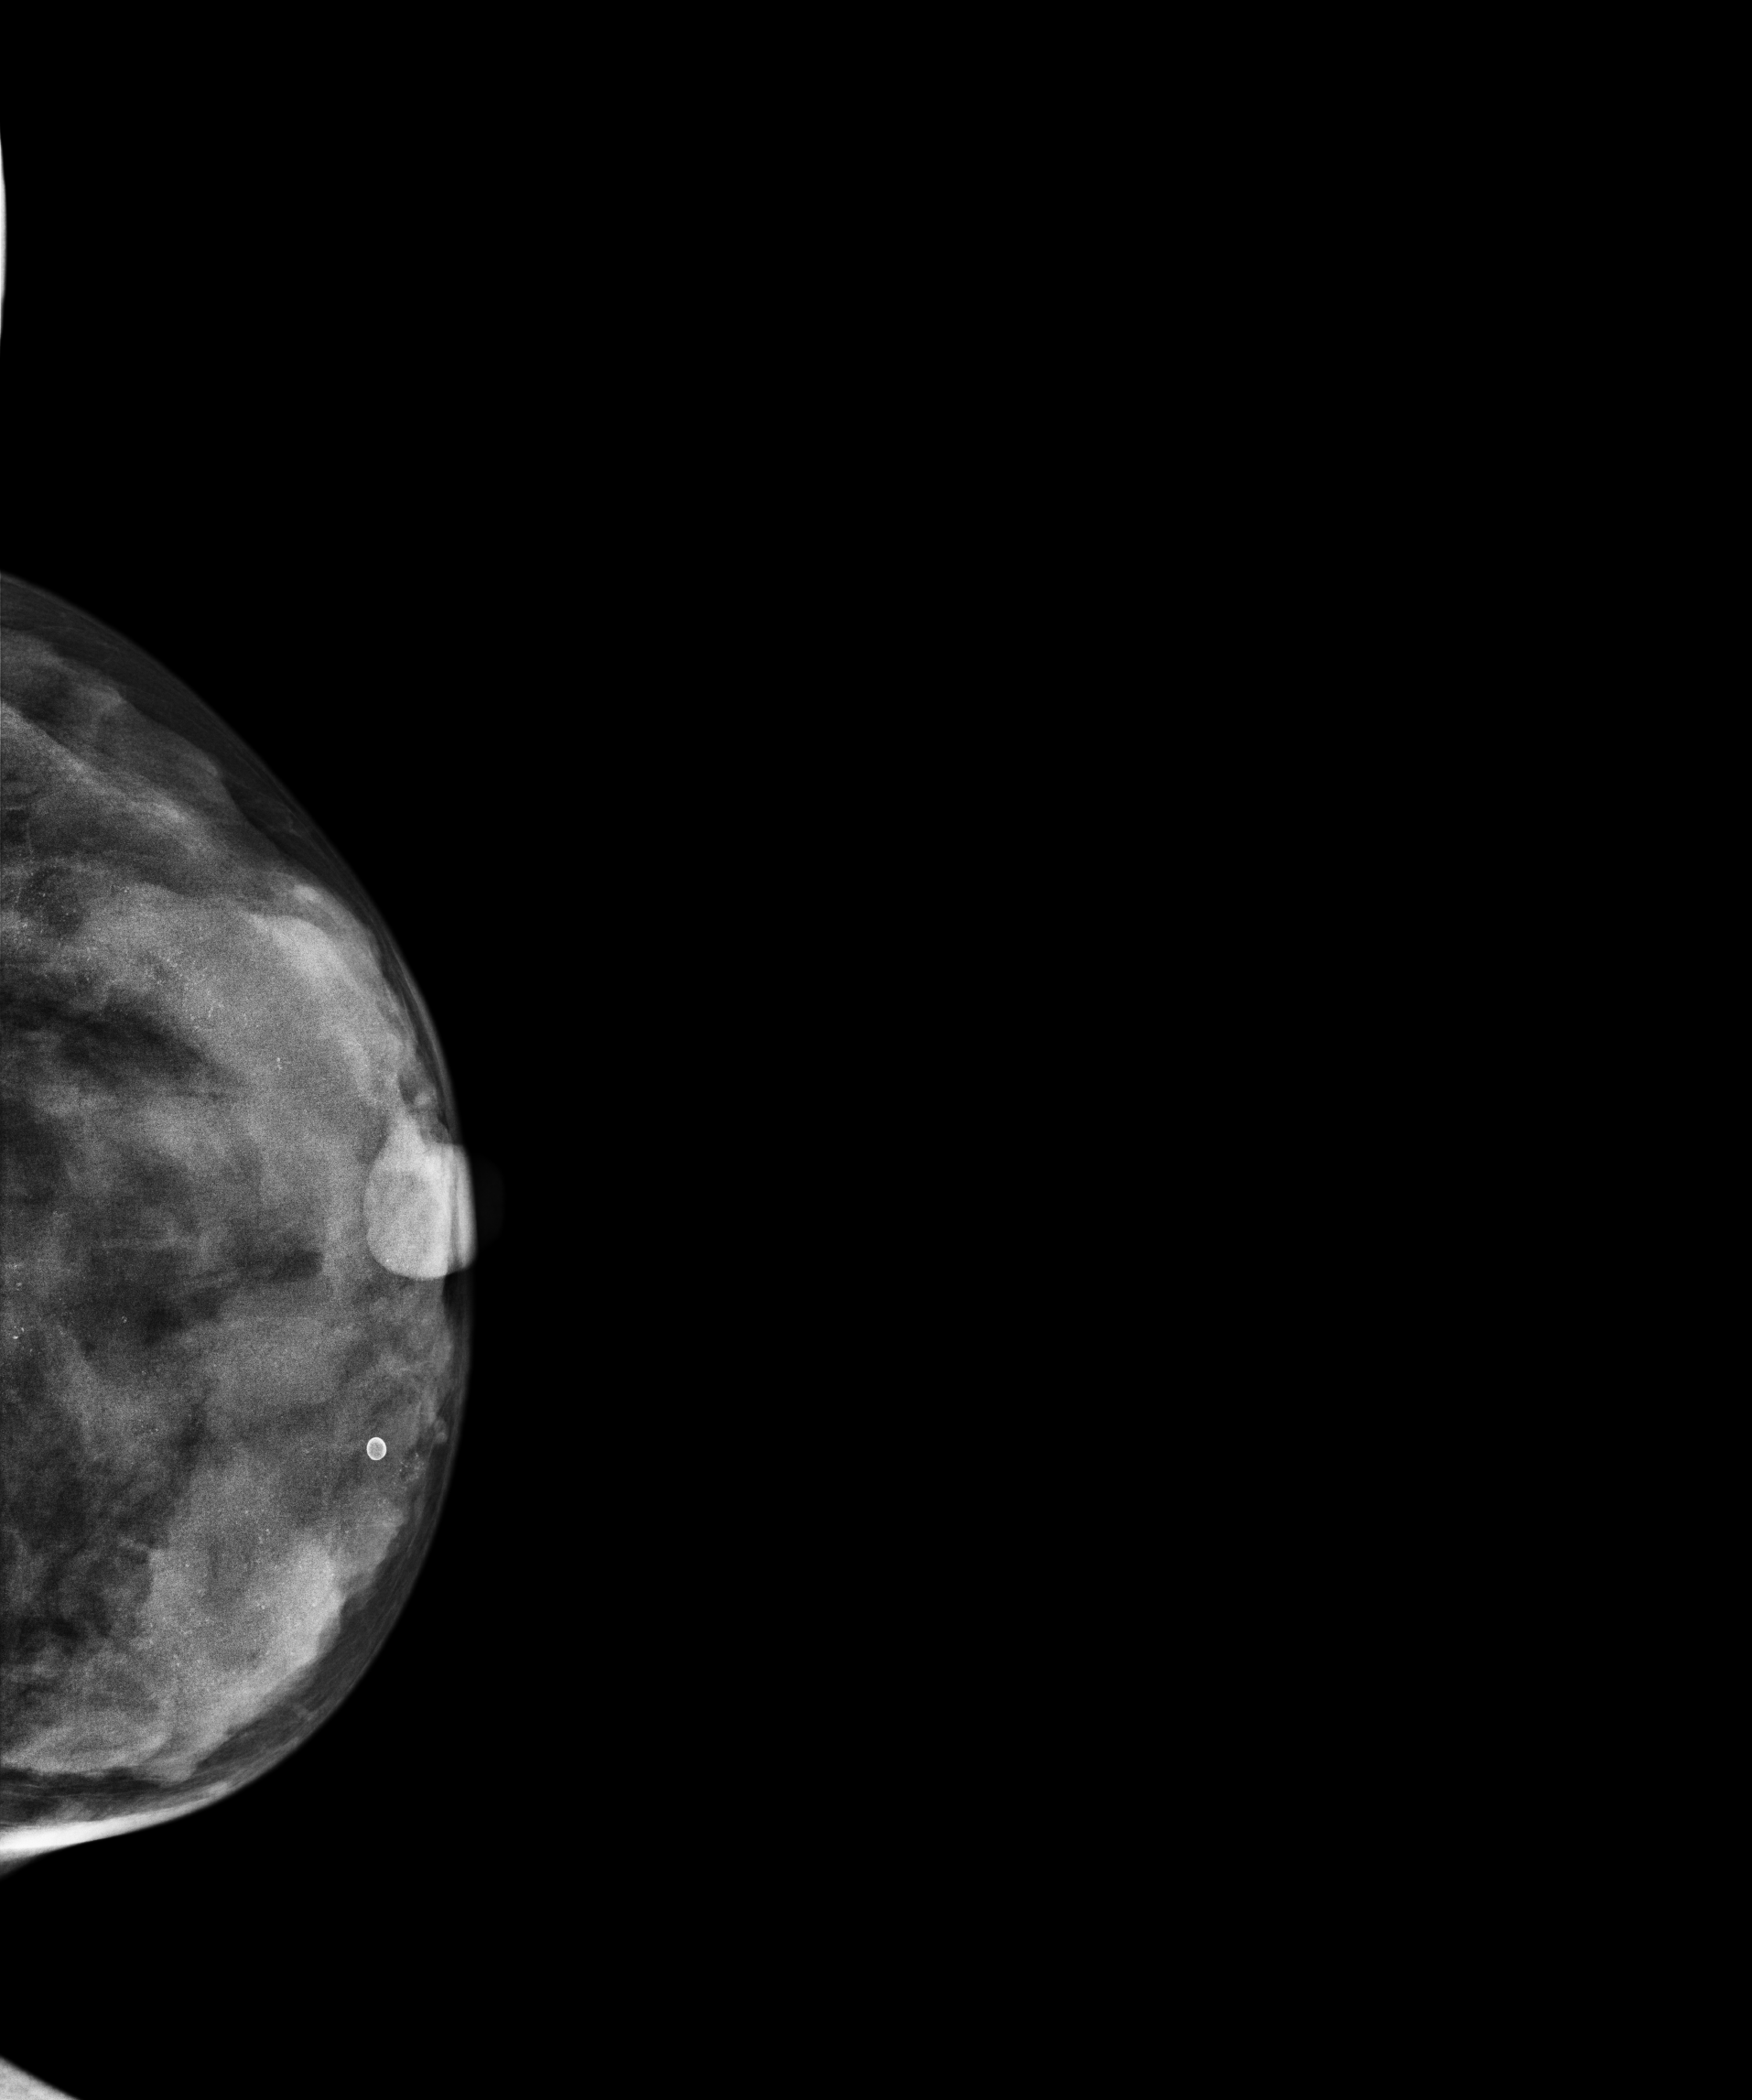
Mammogram — left CC. 48 y/o patient.
This breast has calcifications, biopsy-proven malignant. Molecular subtype: luminal B.